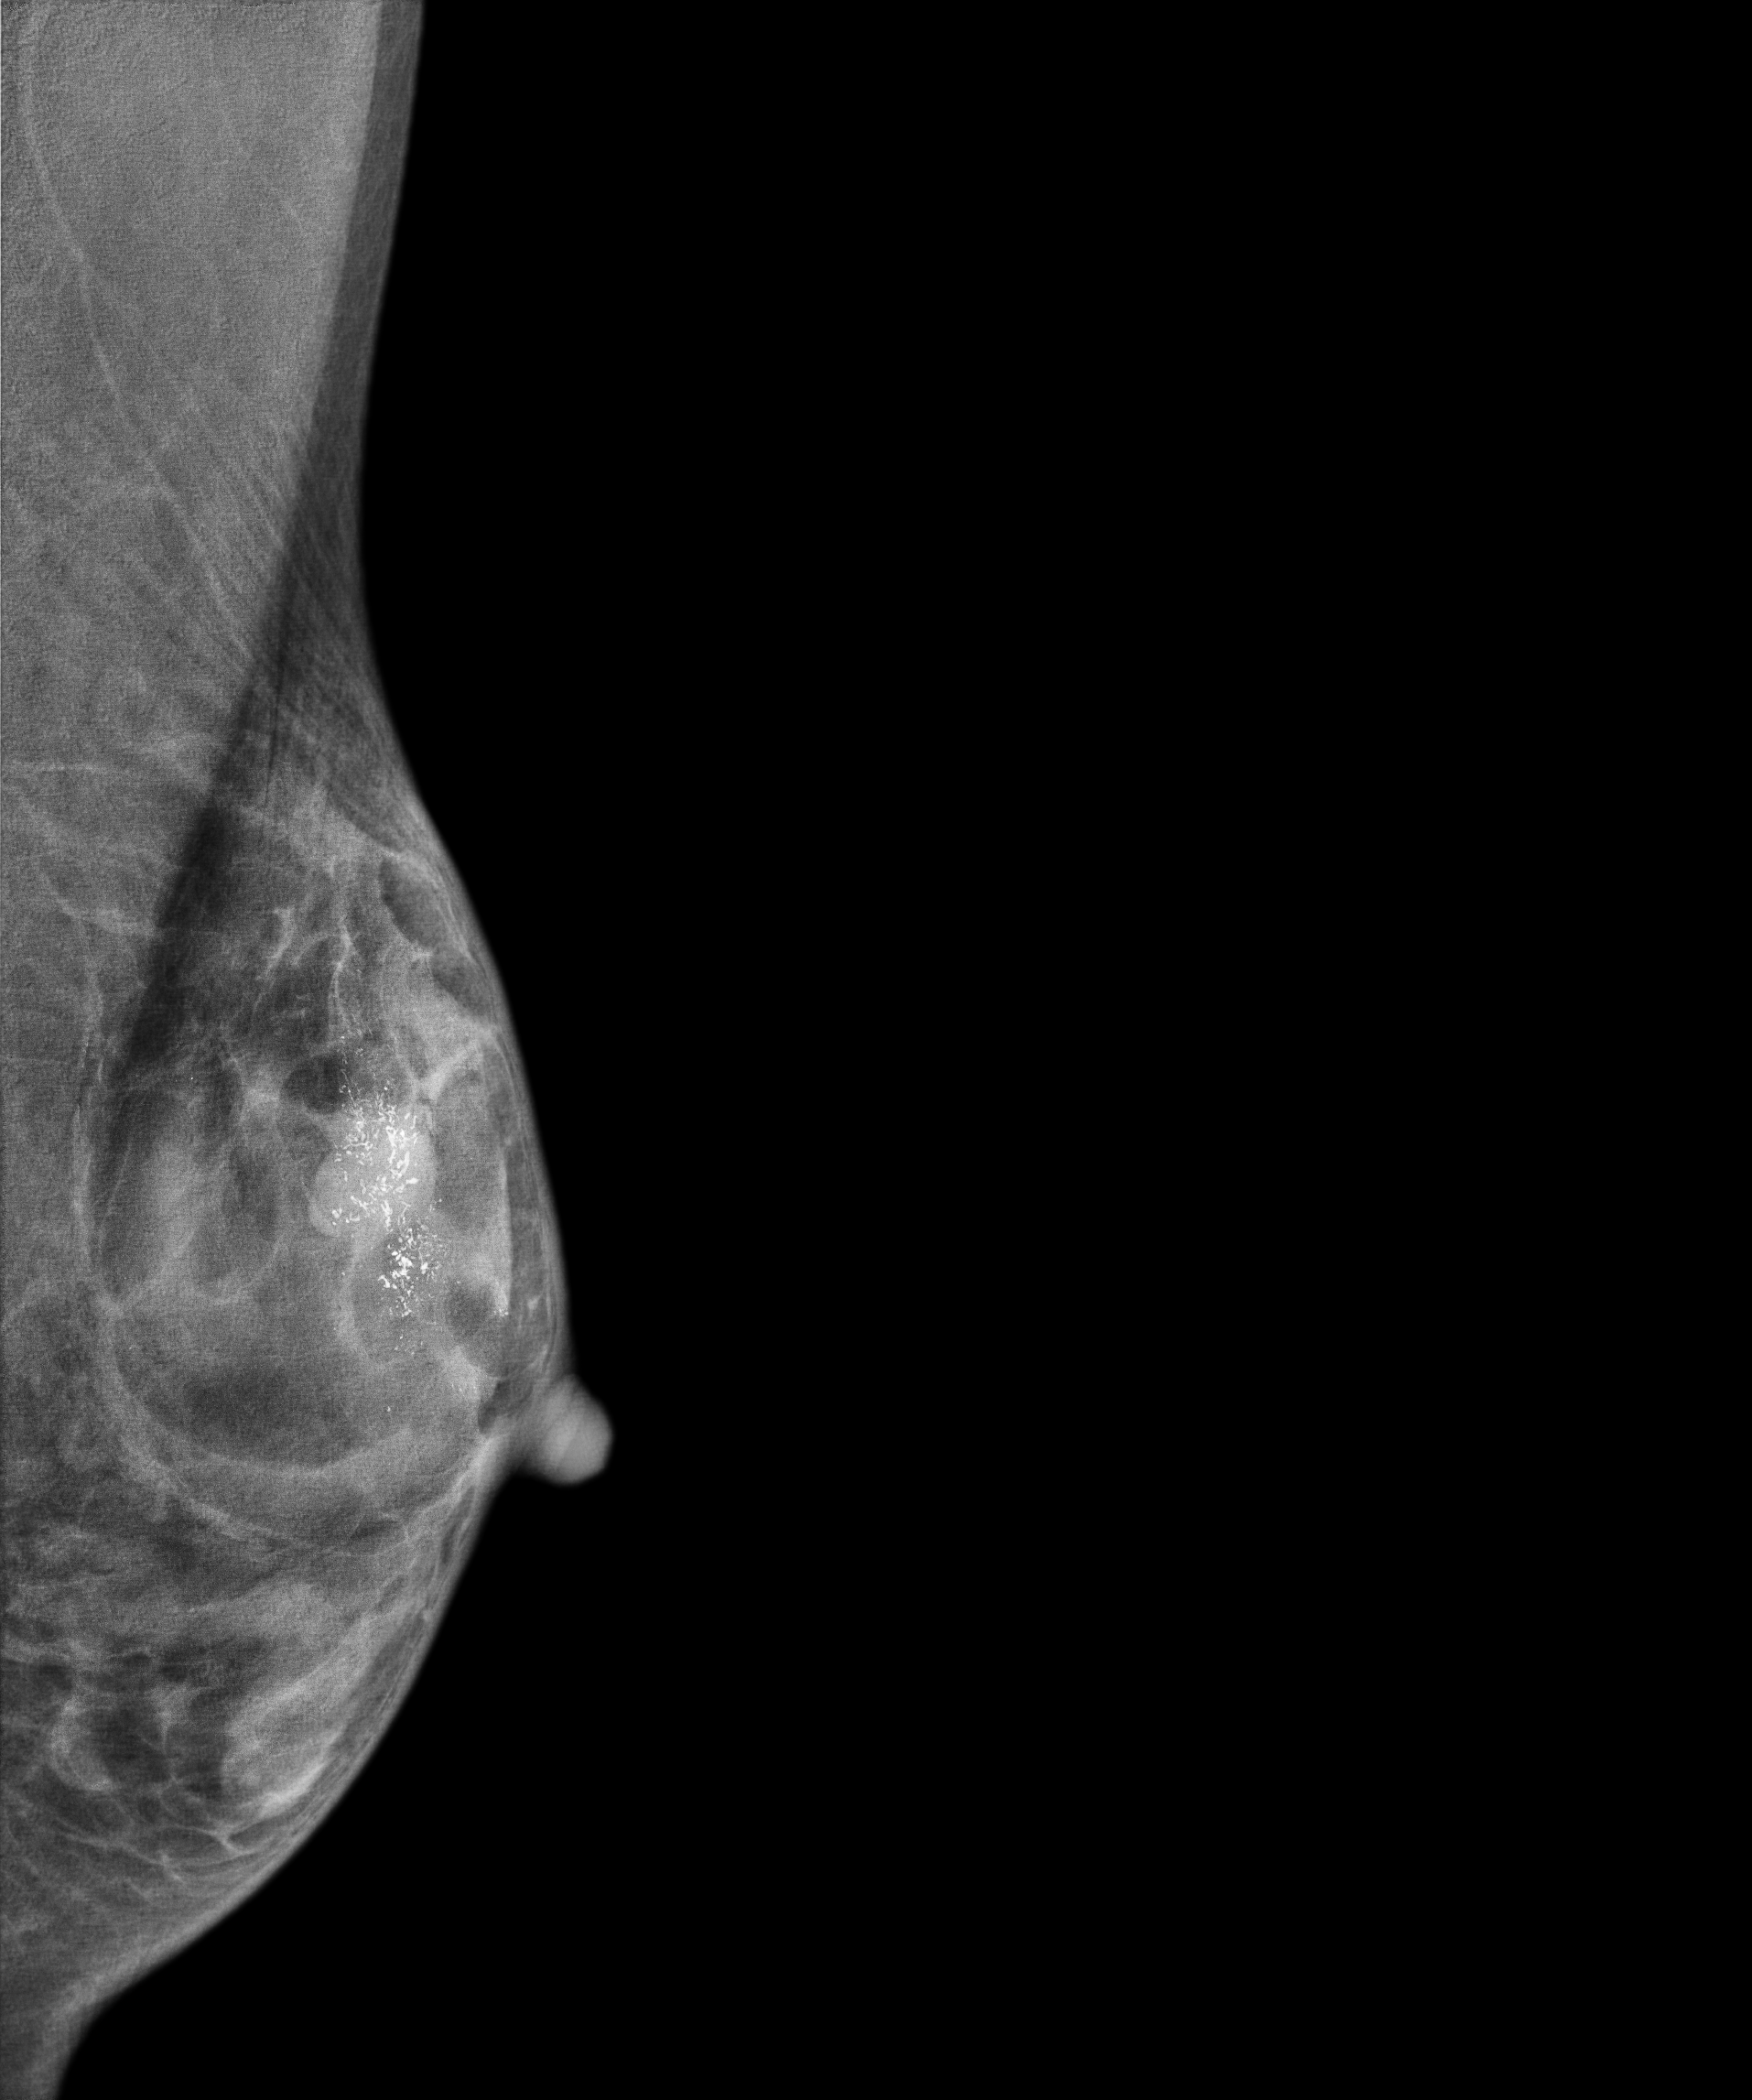
Digital mammography. Left breast, MLO projection. 53 y/o patient.
This breast has calcifications, biopsy-proven malignant. Molecular subtype: luminal B.